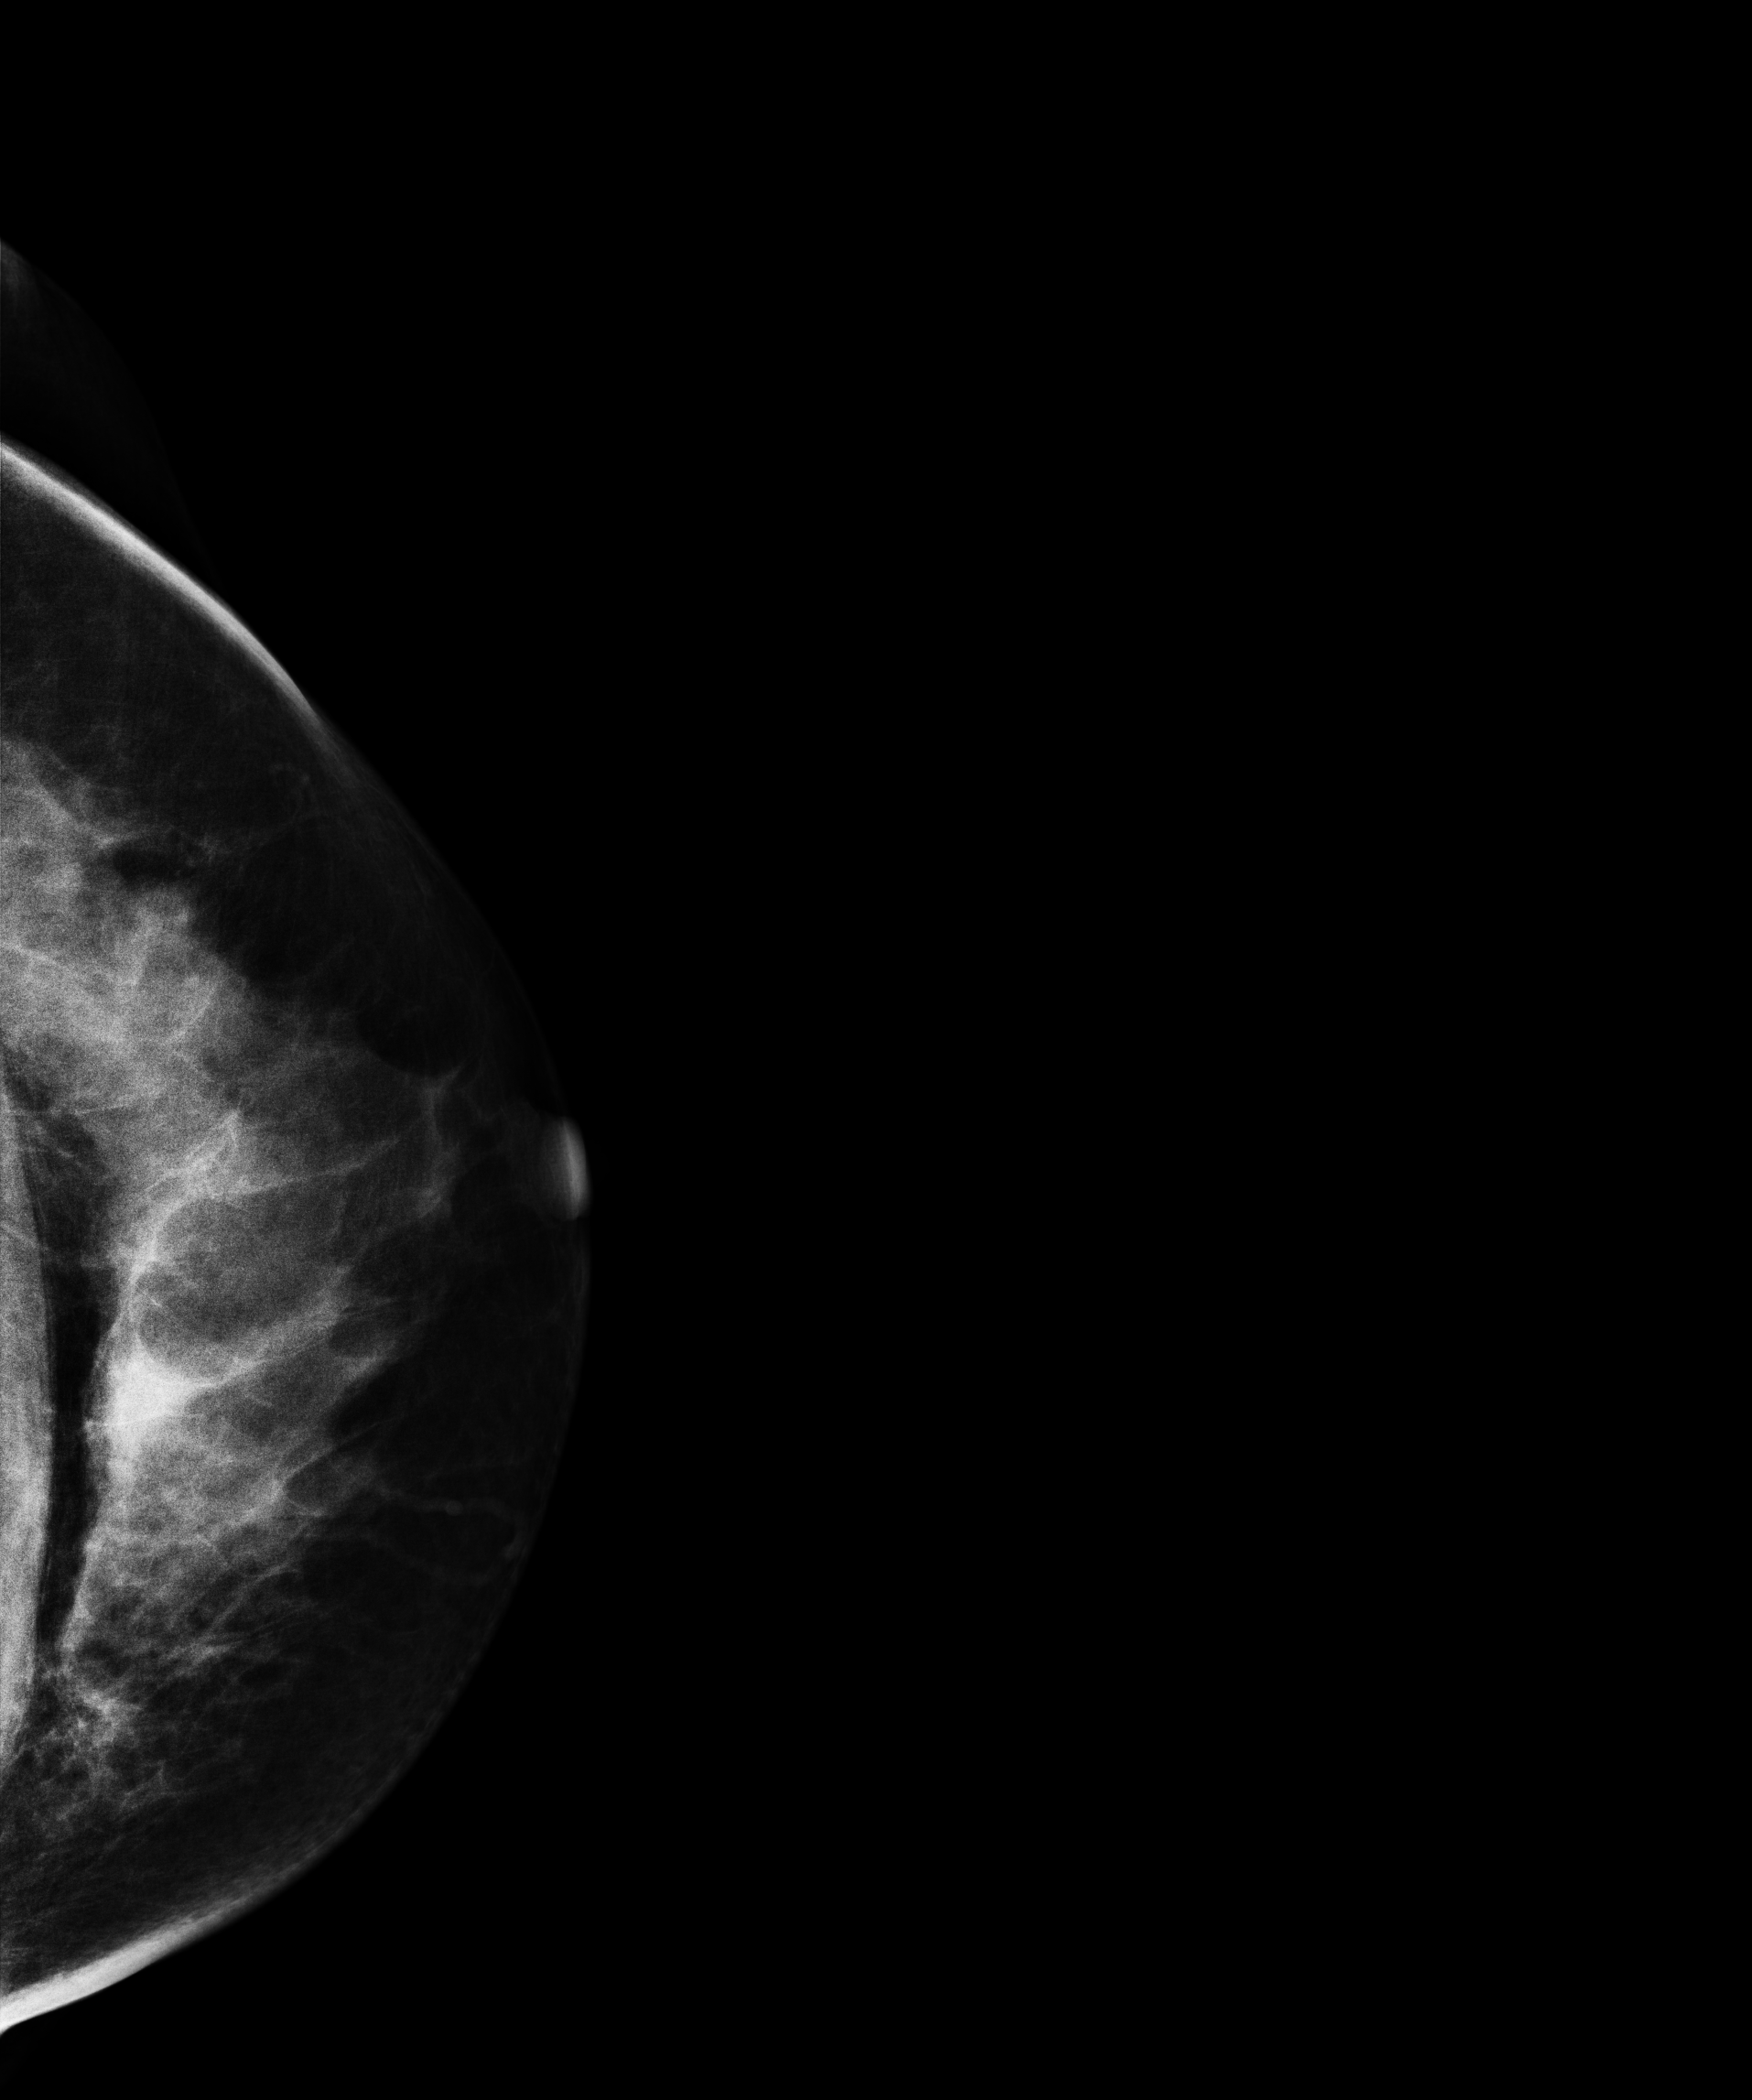
Mammogram — left cranio-caudal. Patient age 56.
Contralateral breast — no documented abnormality on this side.